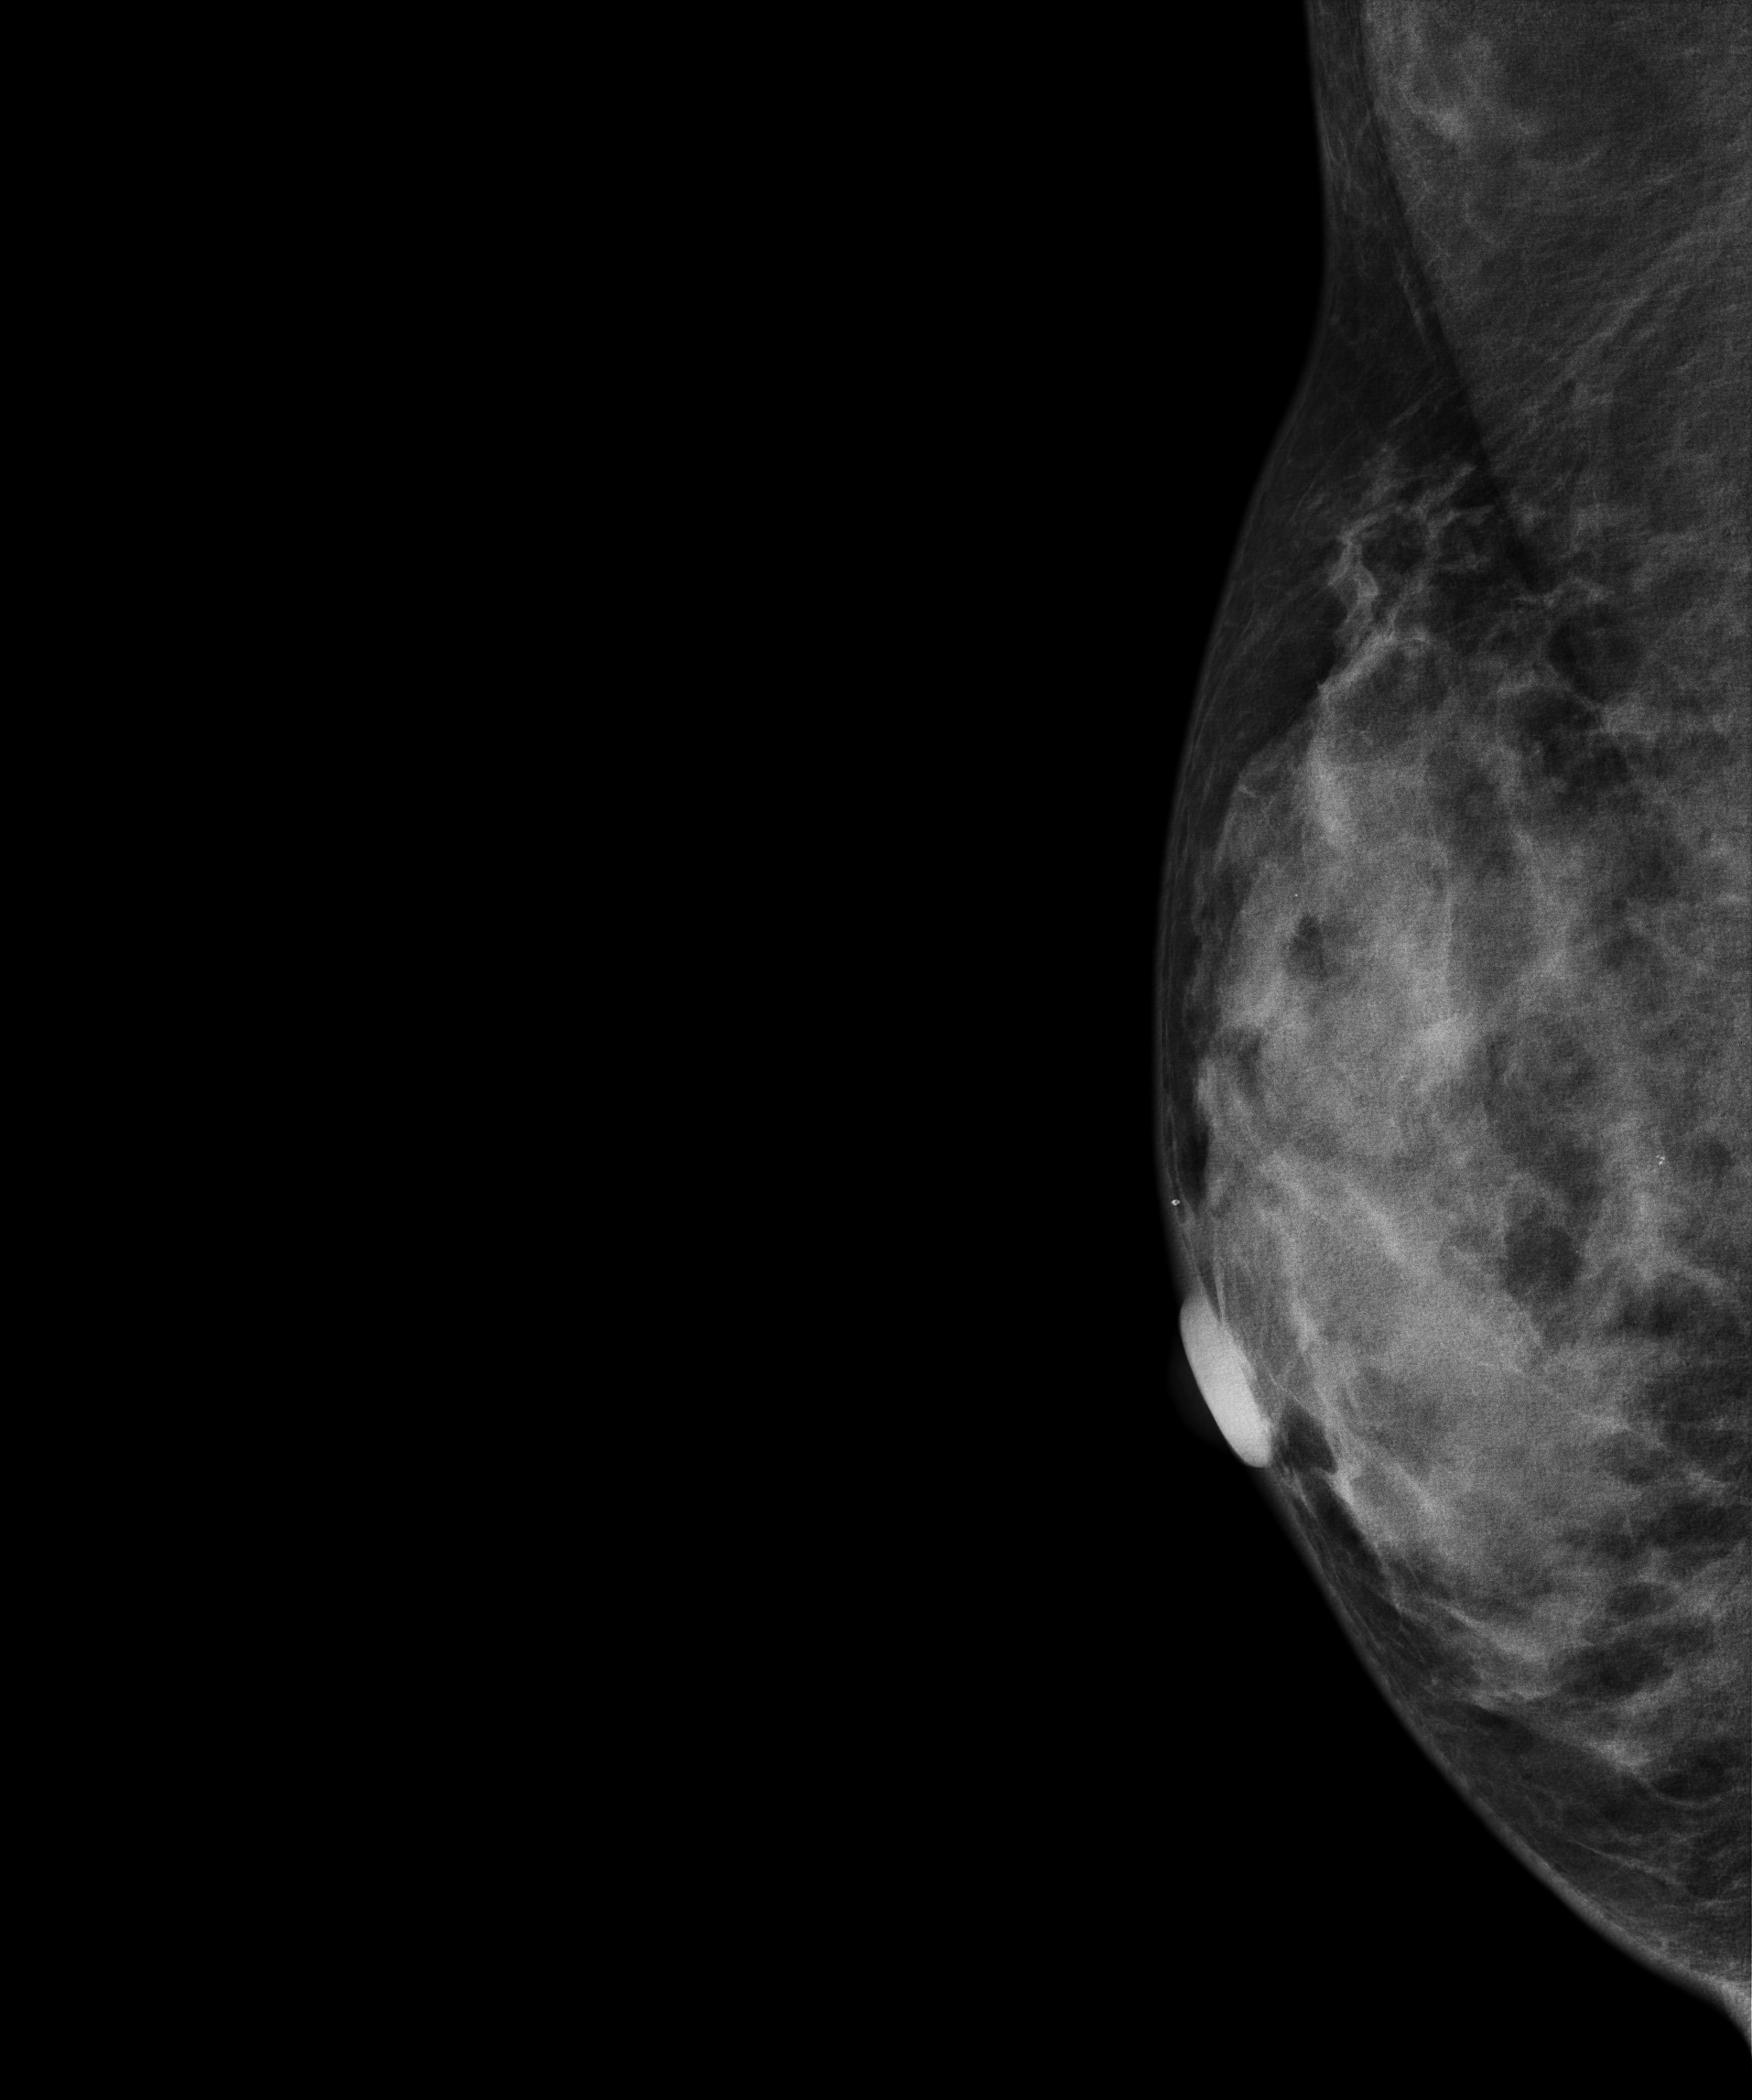
Medio-lateral oblique mammogram of the right breast. 32 y/o patient.
Contralateral breast — no documented abnormality on this side.